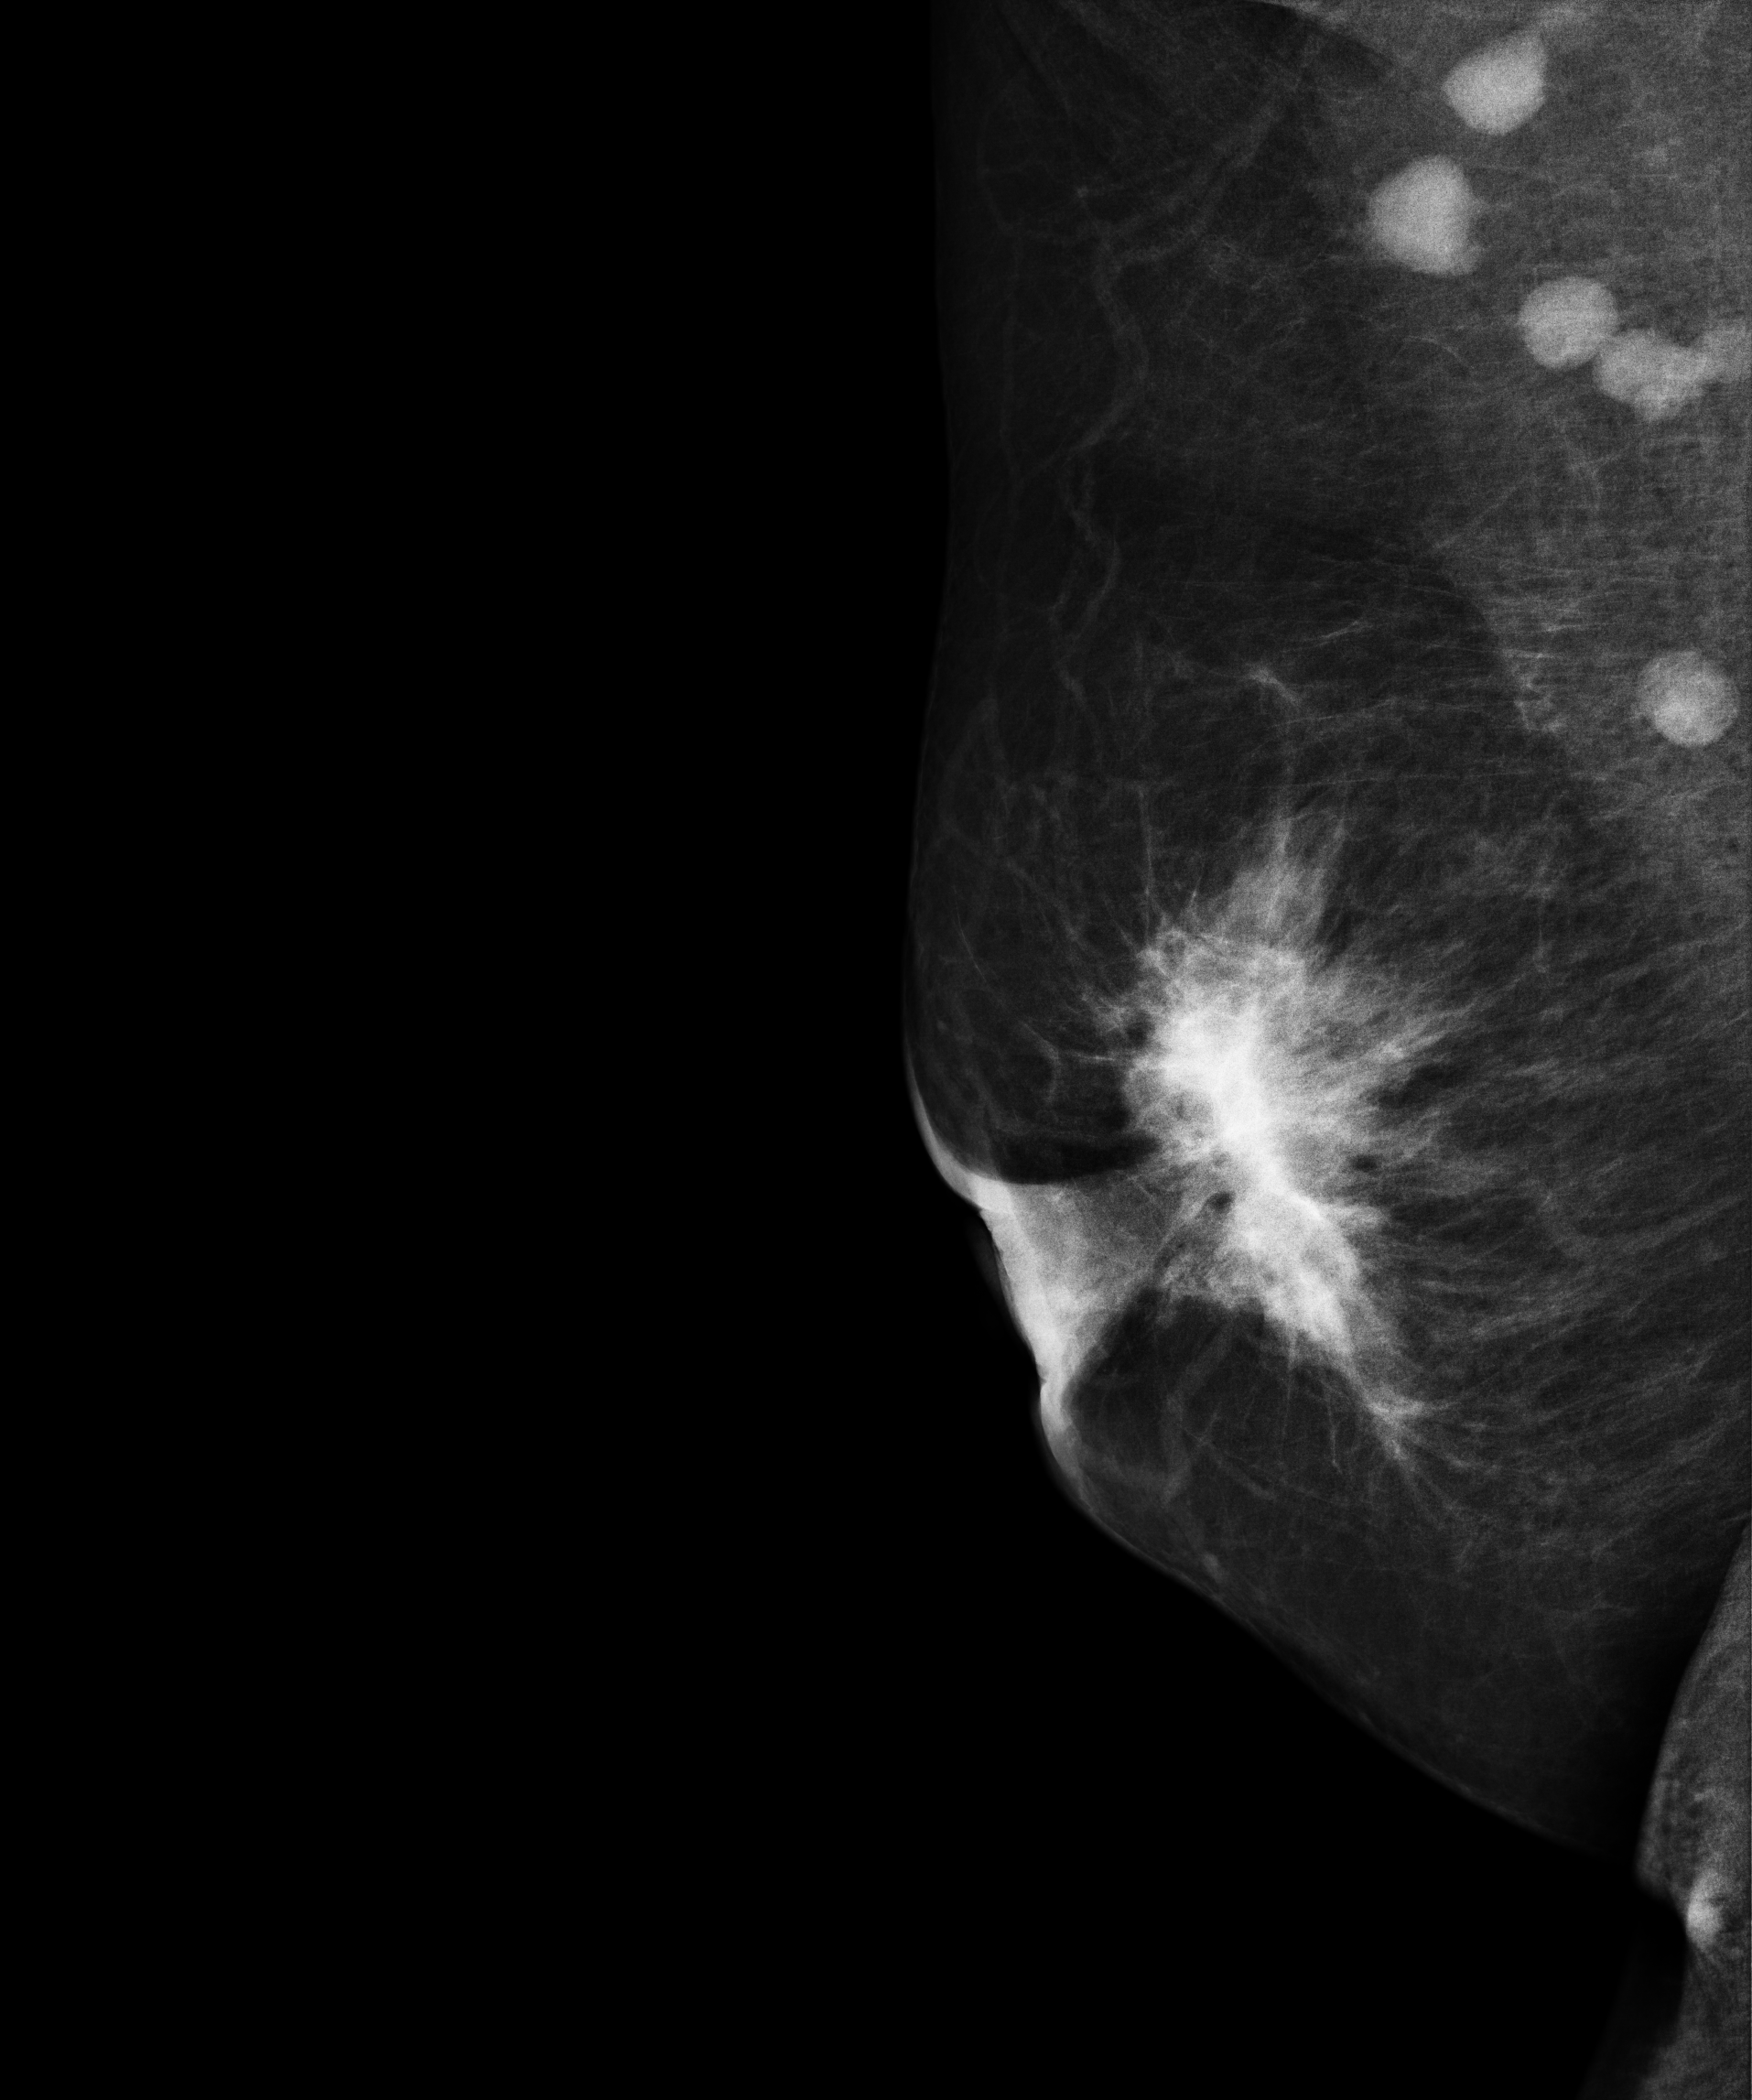
MLO mammogram of the right breast. 53 y/o patient.
This breast has a mass, biopsy-confirmed malignant. Molecular subtype: luminal A.